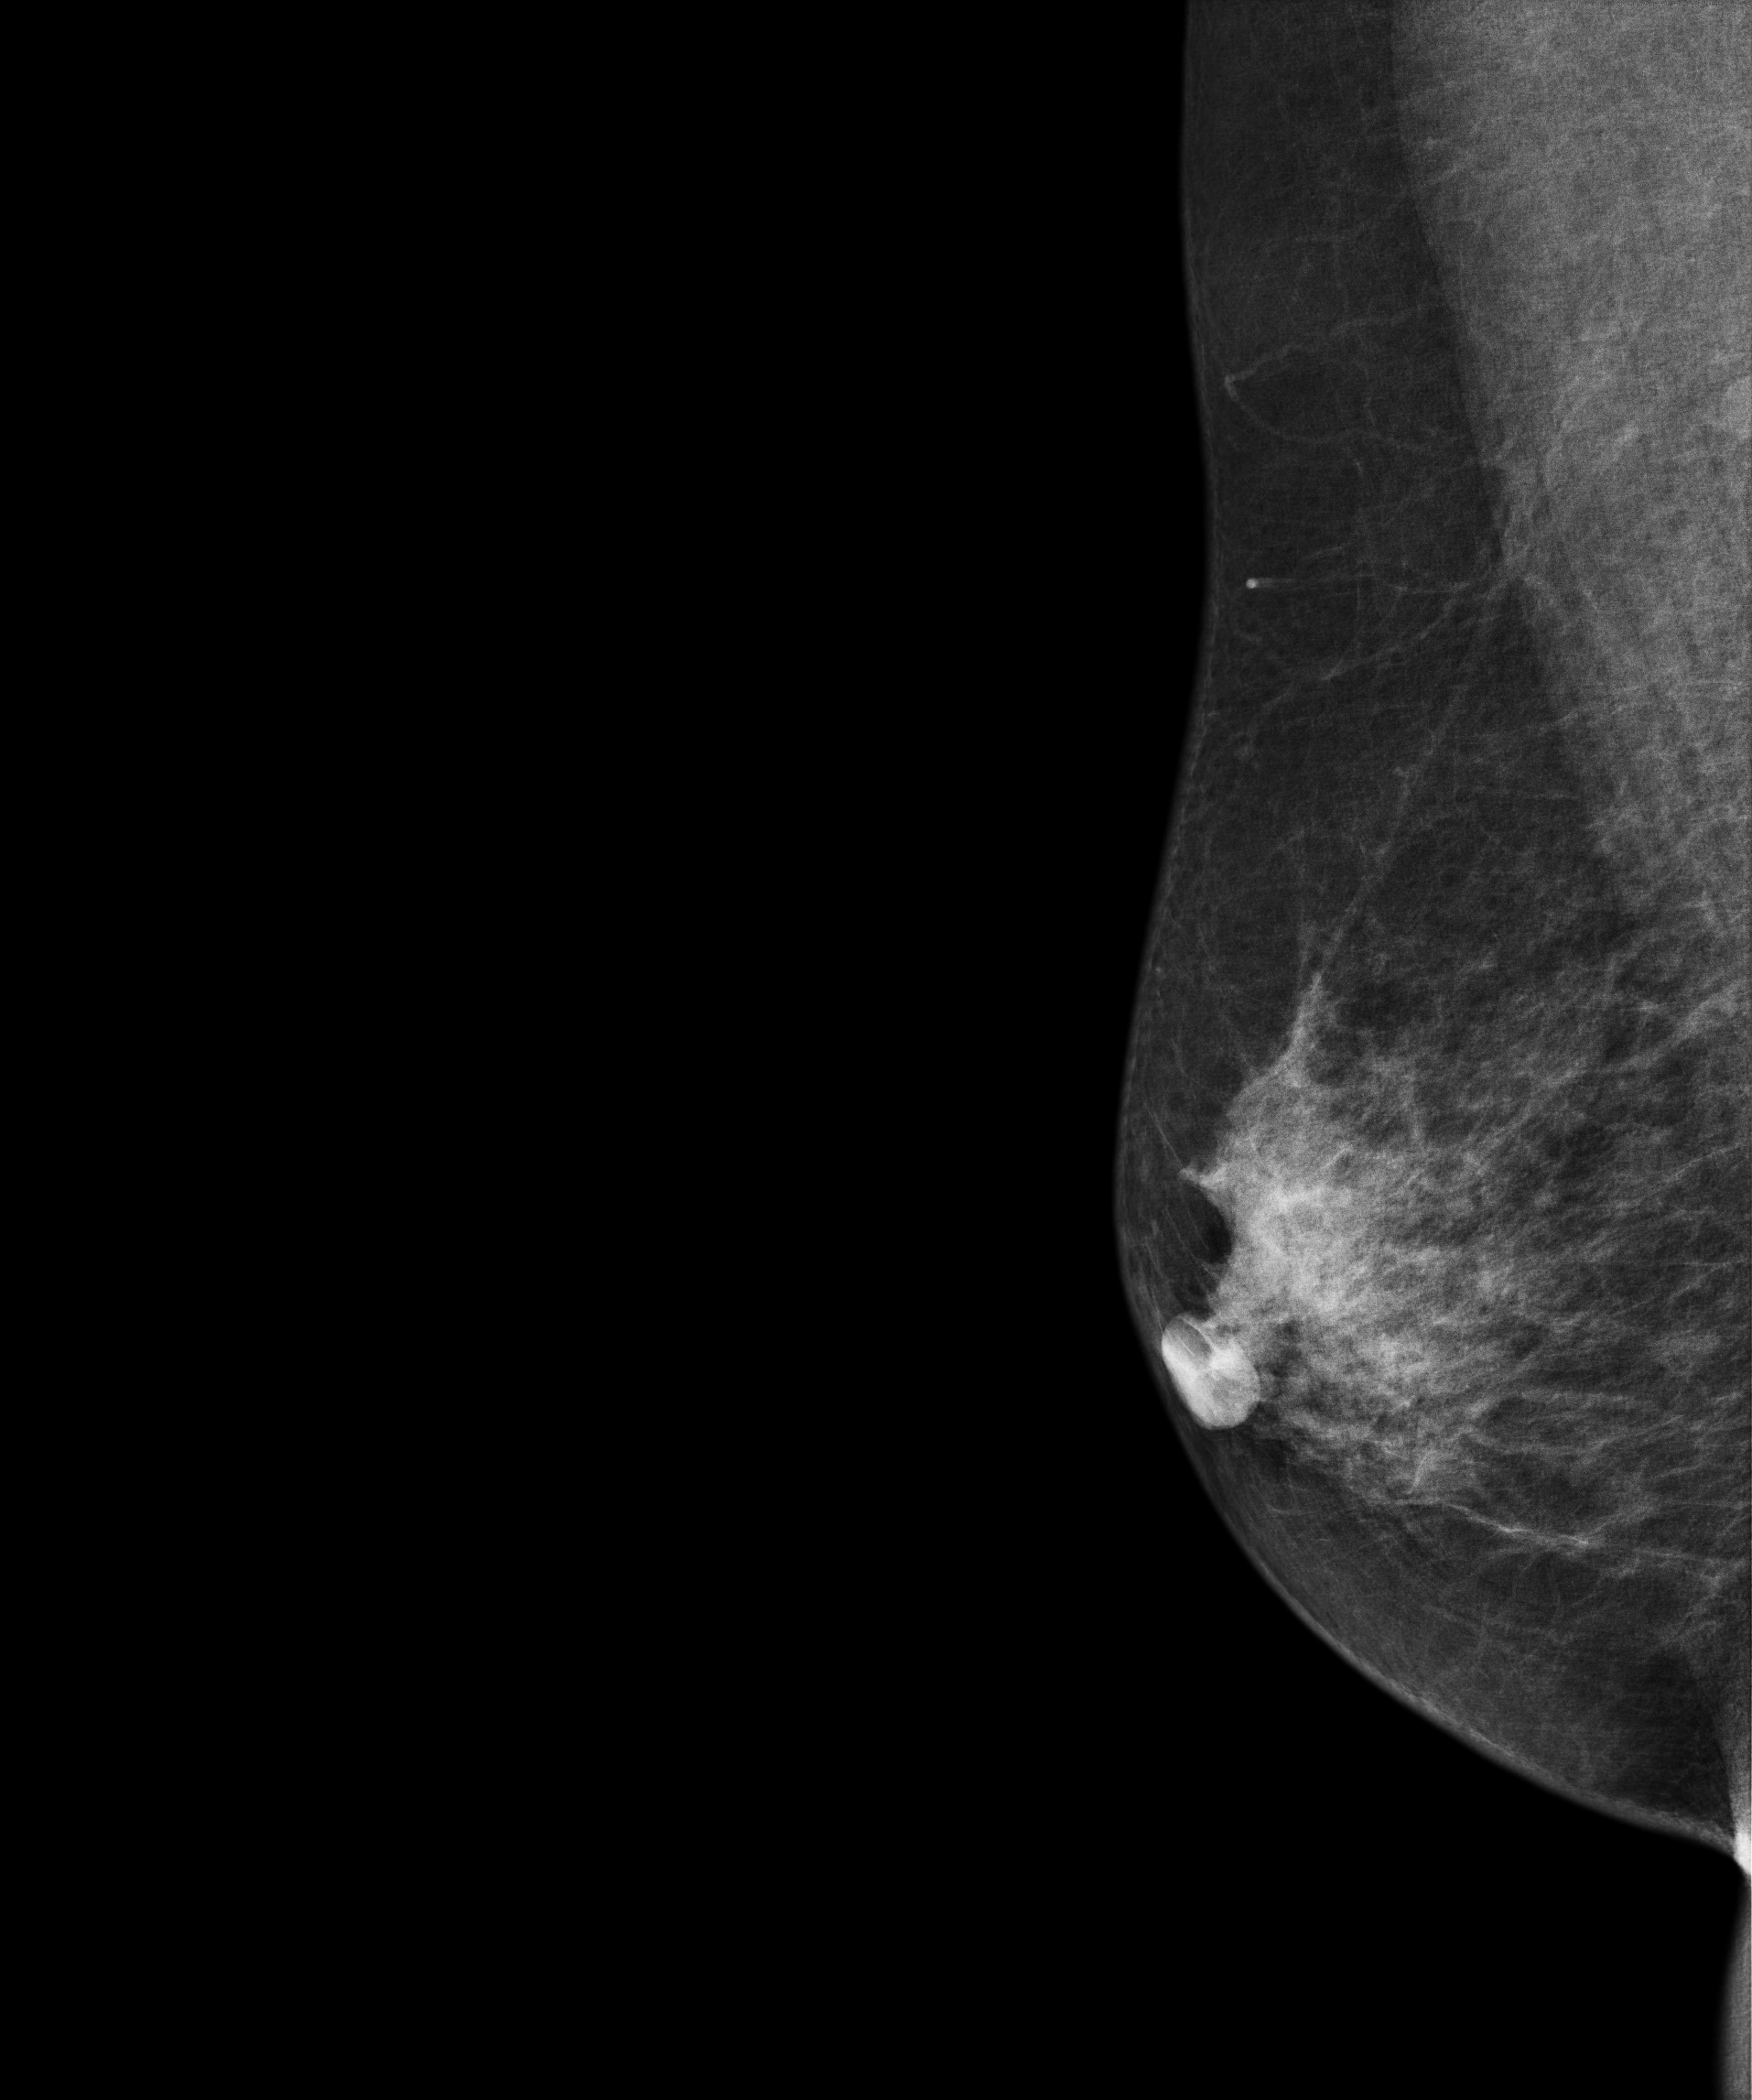
Digital mammography. Right breast, medio-lateral oblique projection. 72-year-old patient.
Contralateral breast — no documented abnormality on this side.